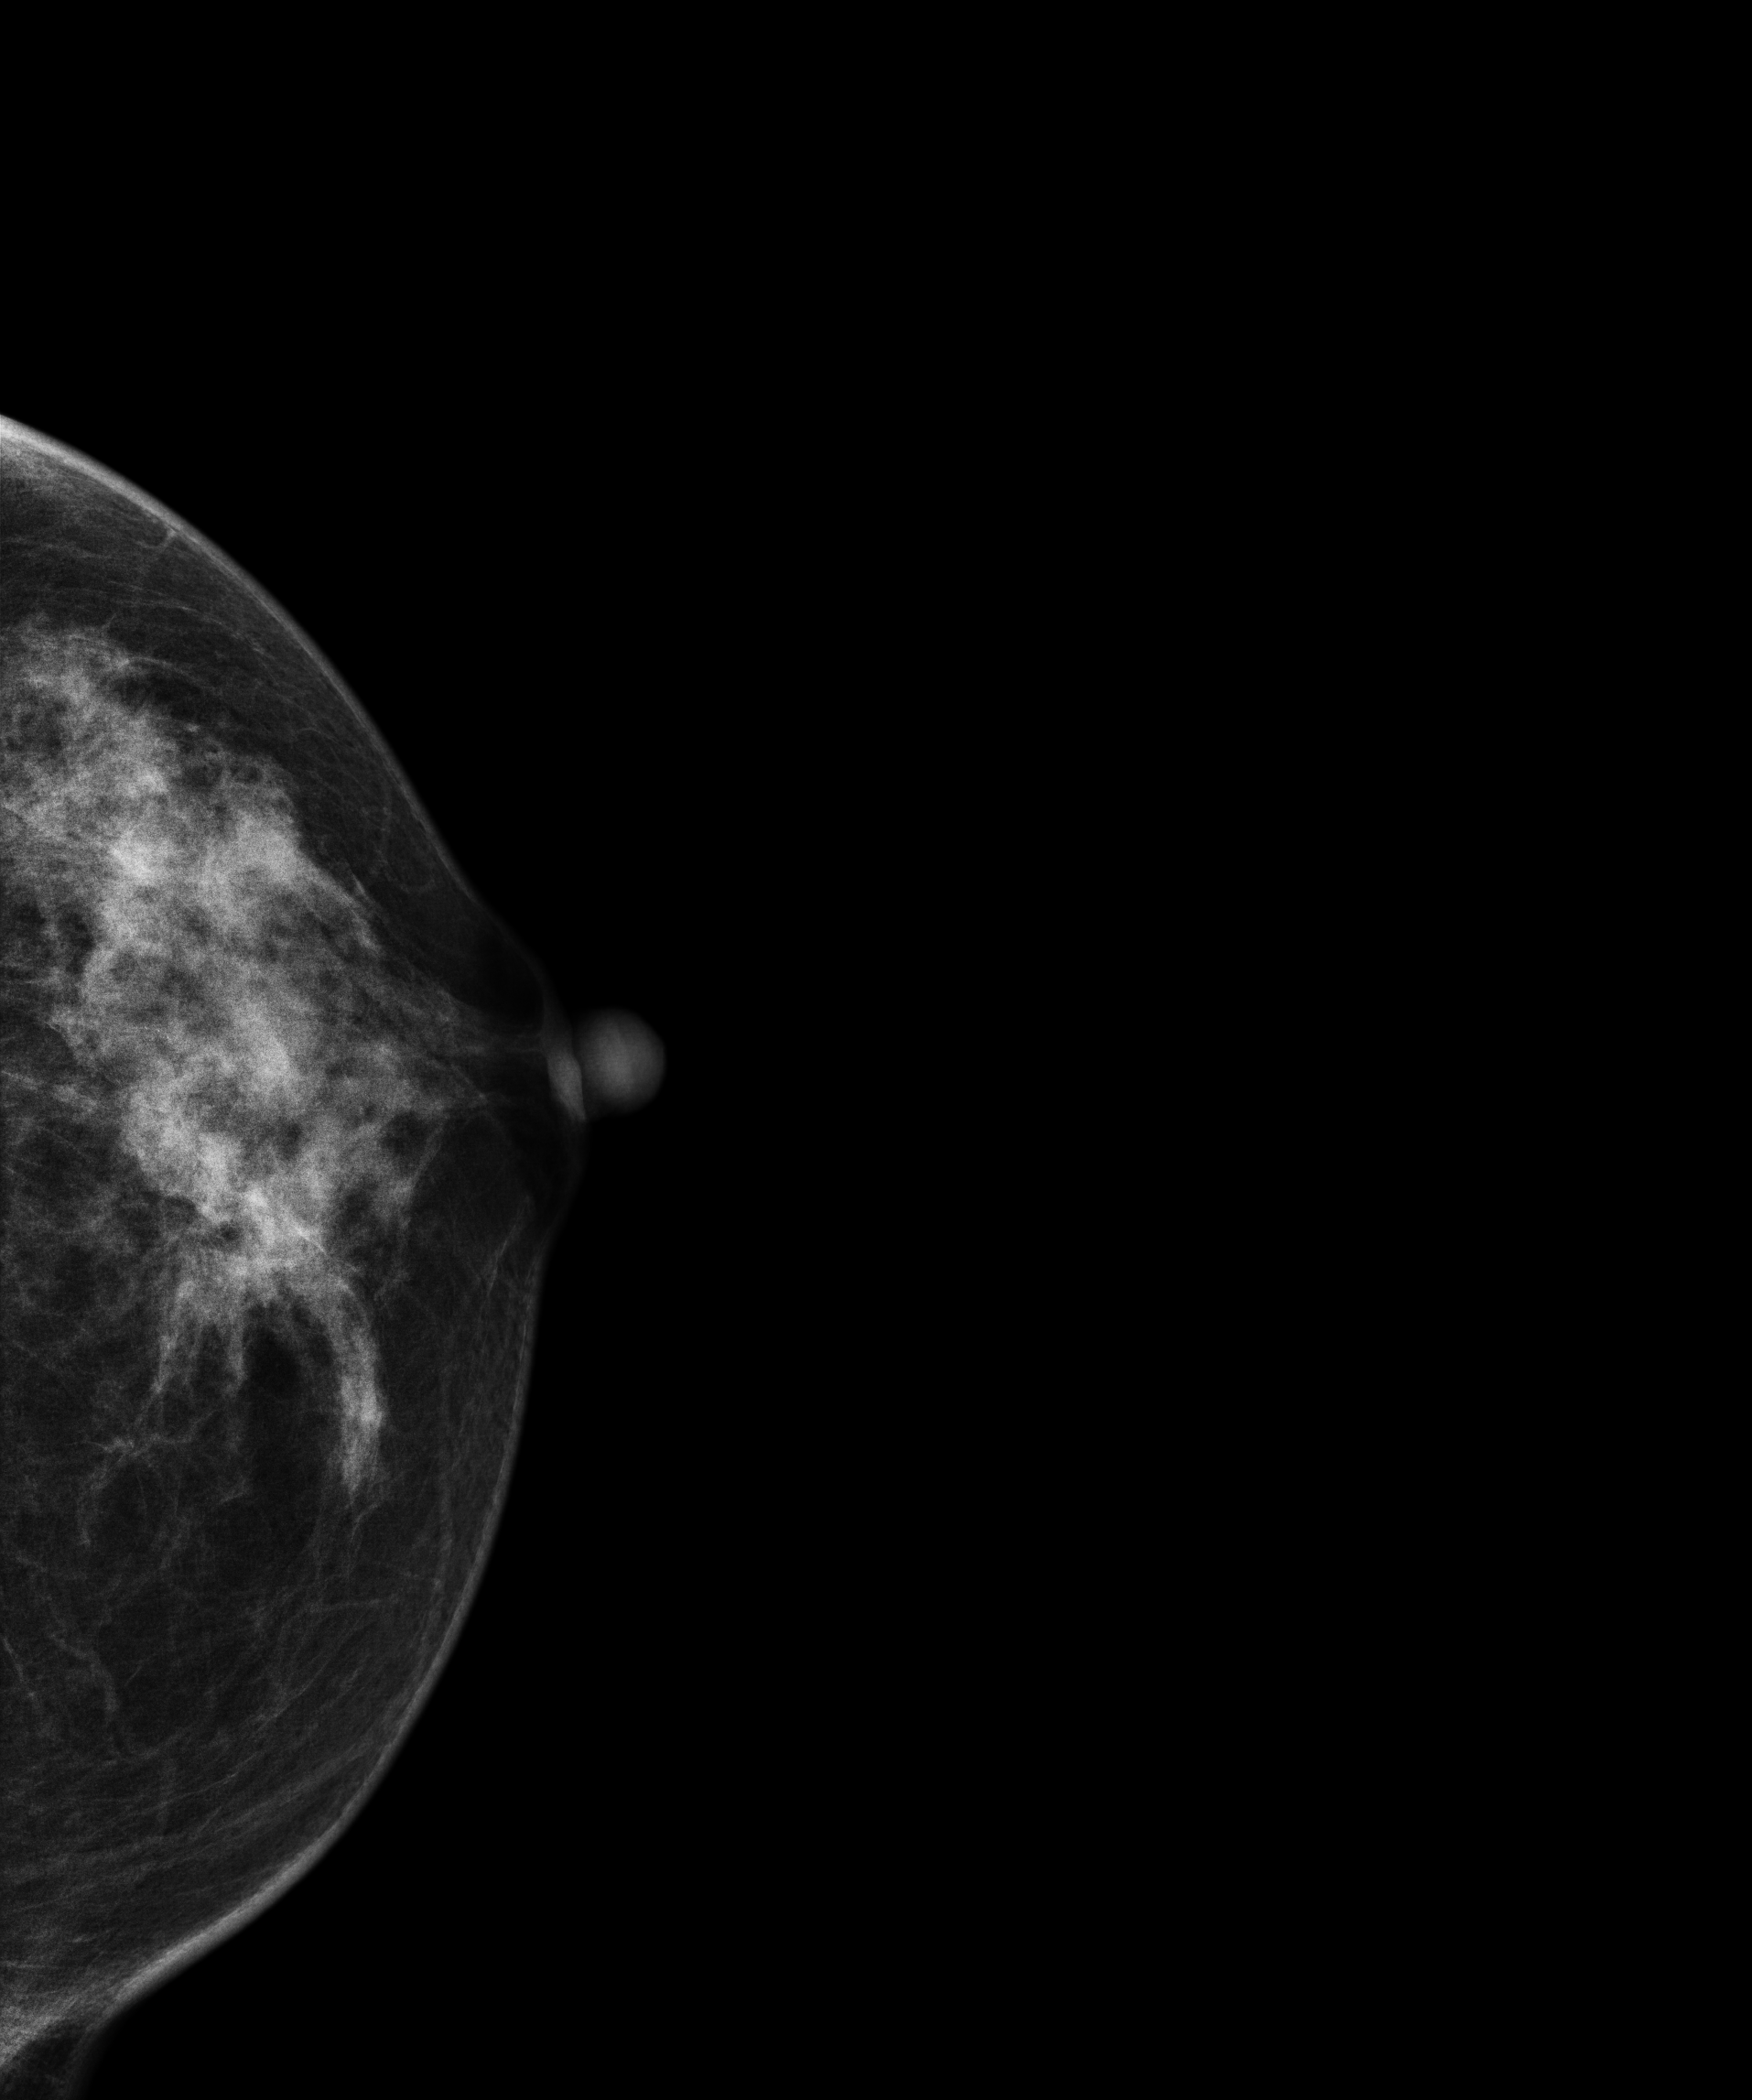
CC mammogram of the left breast. 47 y/o patient.
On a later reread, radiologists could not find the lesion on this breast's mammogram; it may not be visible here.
This breast has a mass, biopsy-proven benign.